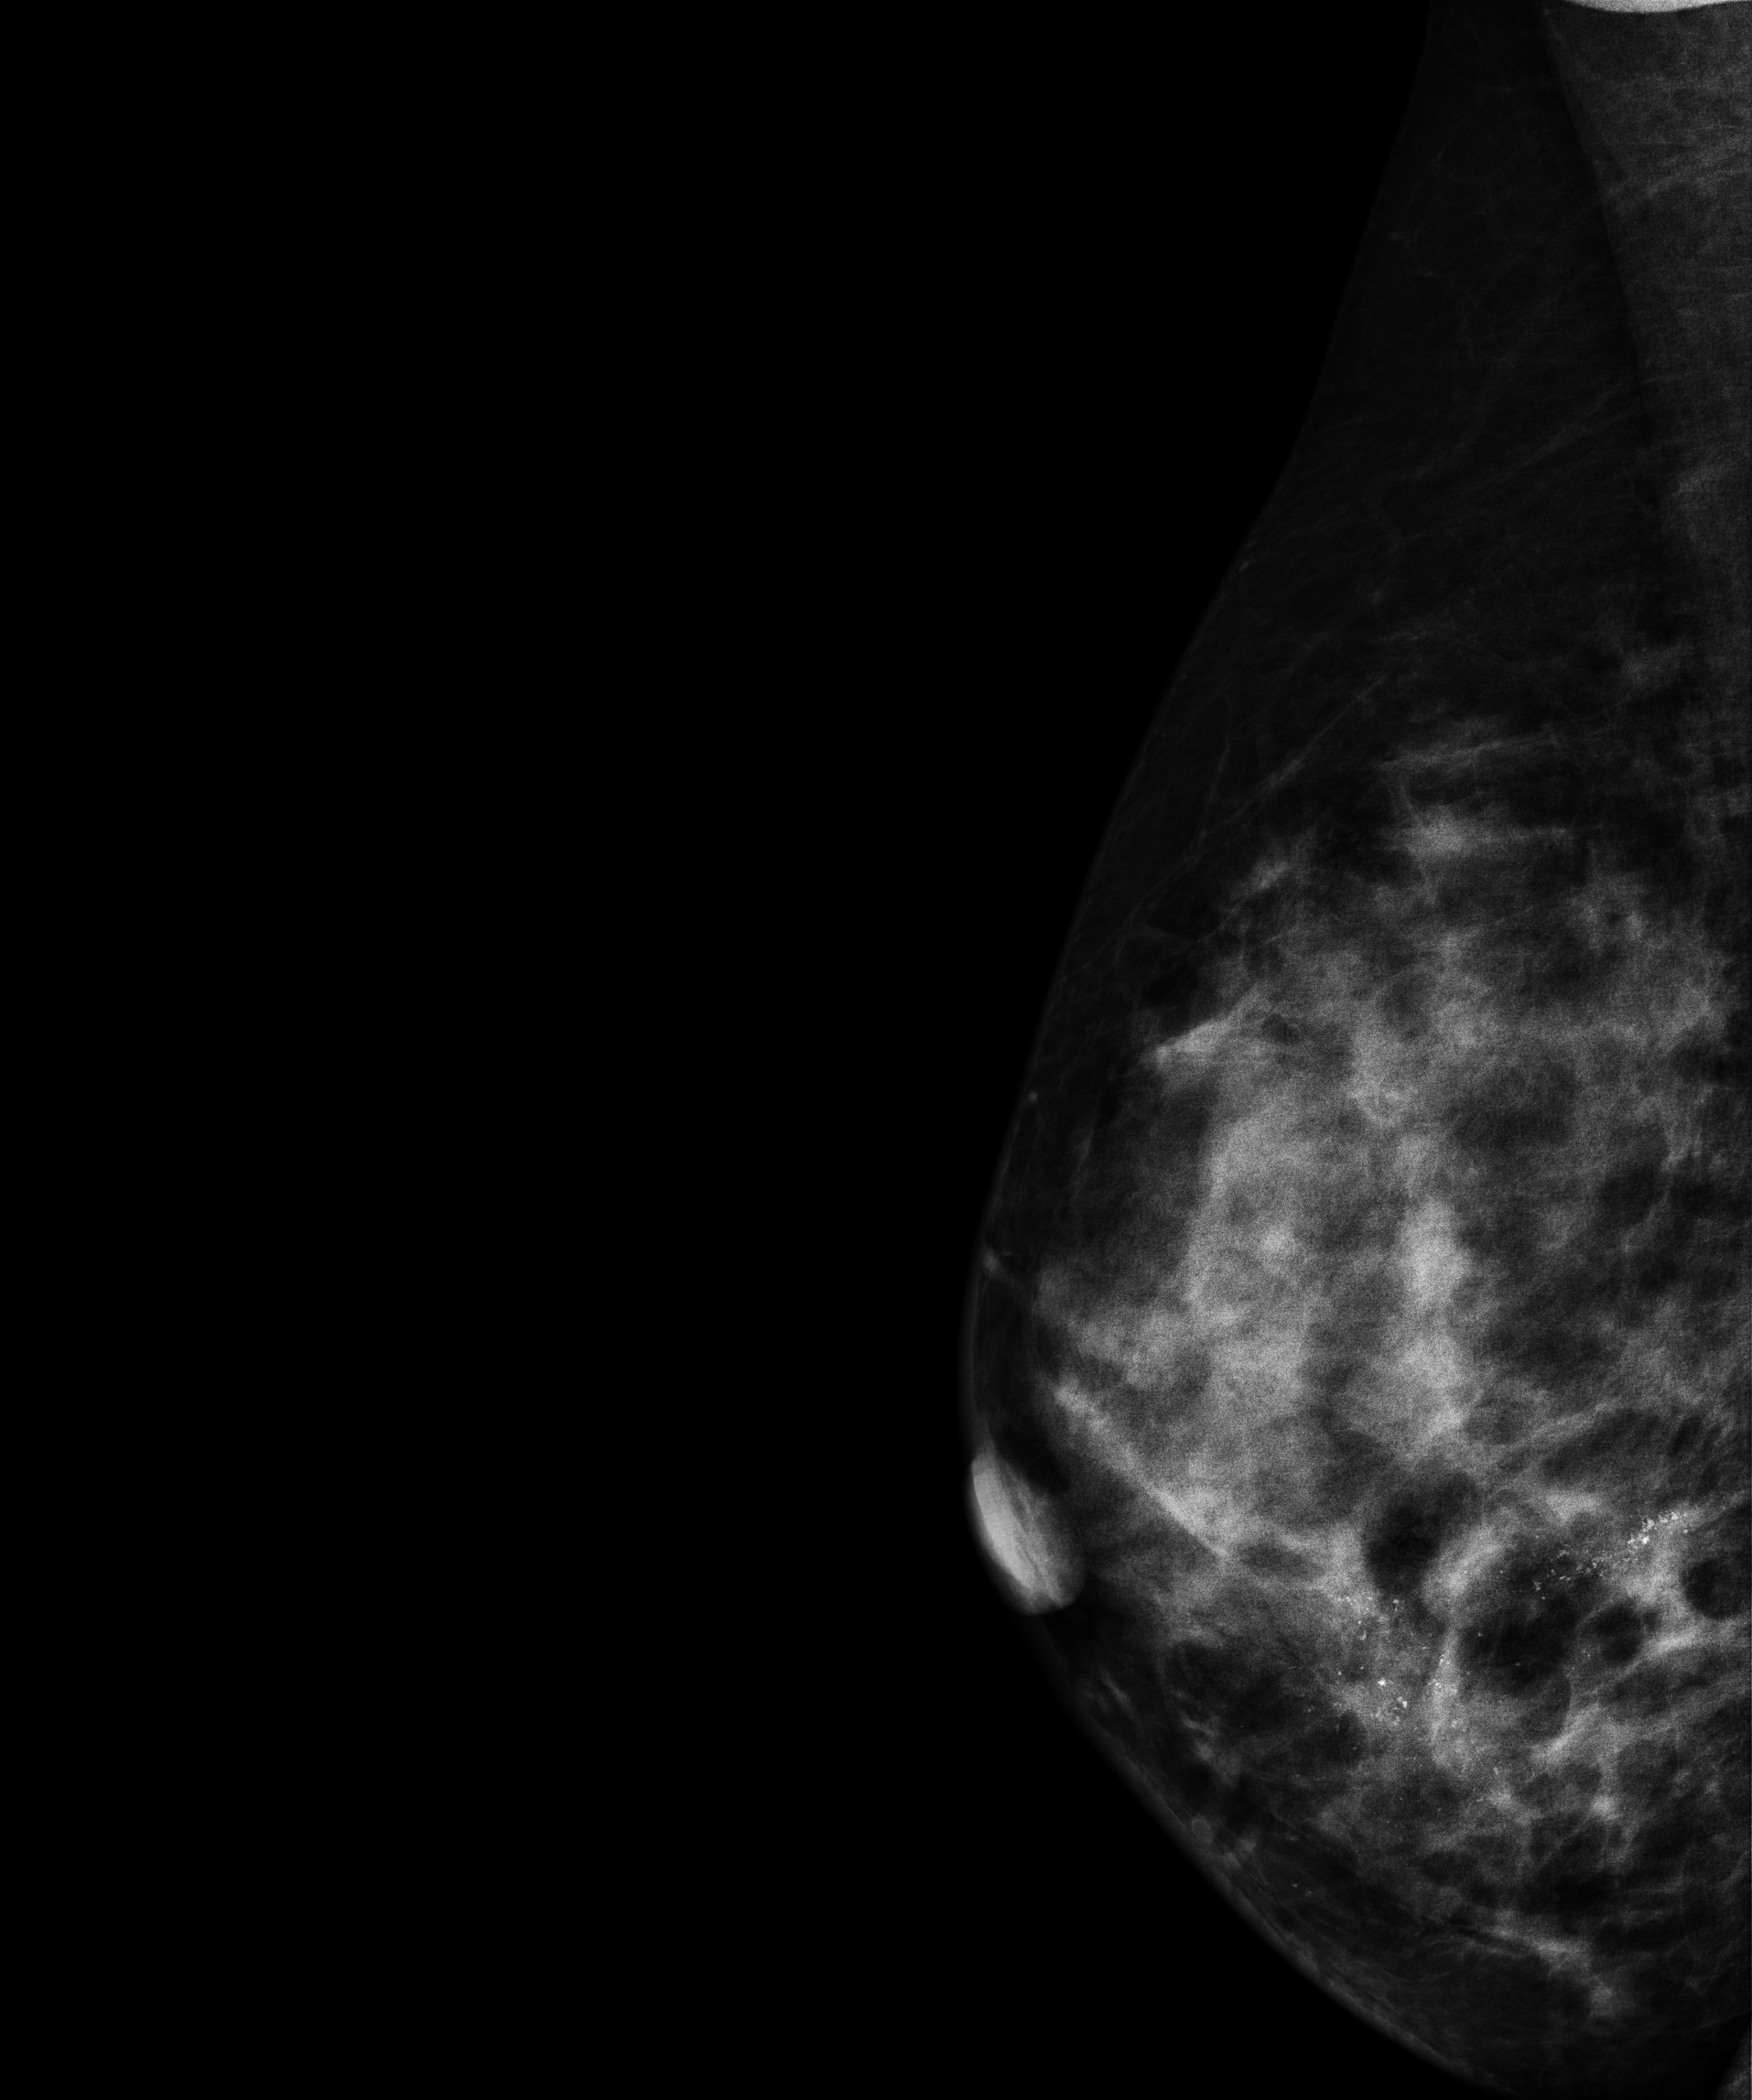
Medio-lateral oblique mammogram of the right breast. 46-year-old patient.
This breast has calcifications, biopsy-proven malignant. Molecular subtype: HER2-enriched.